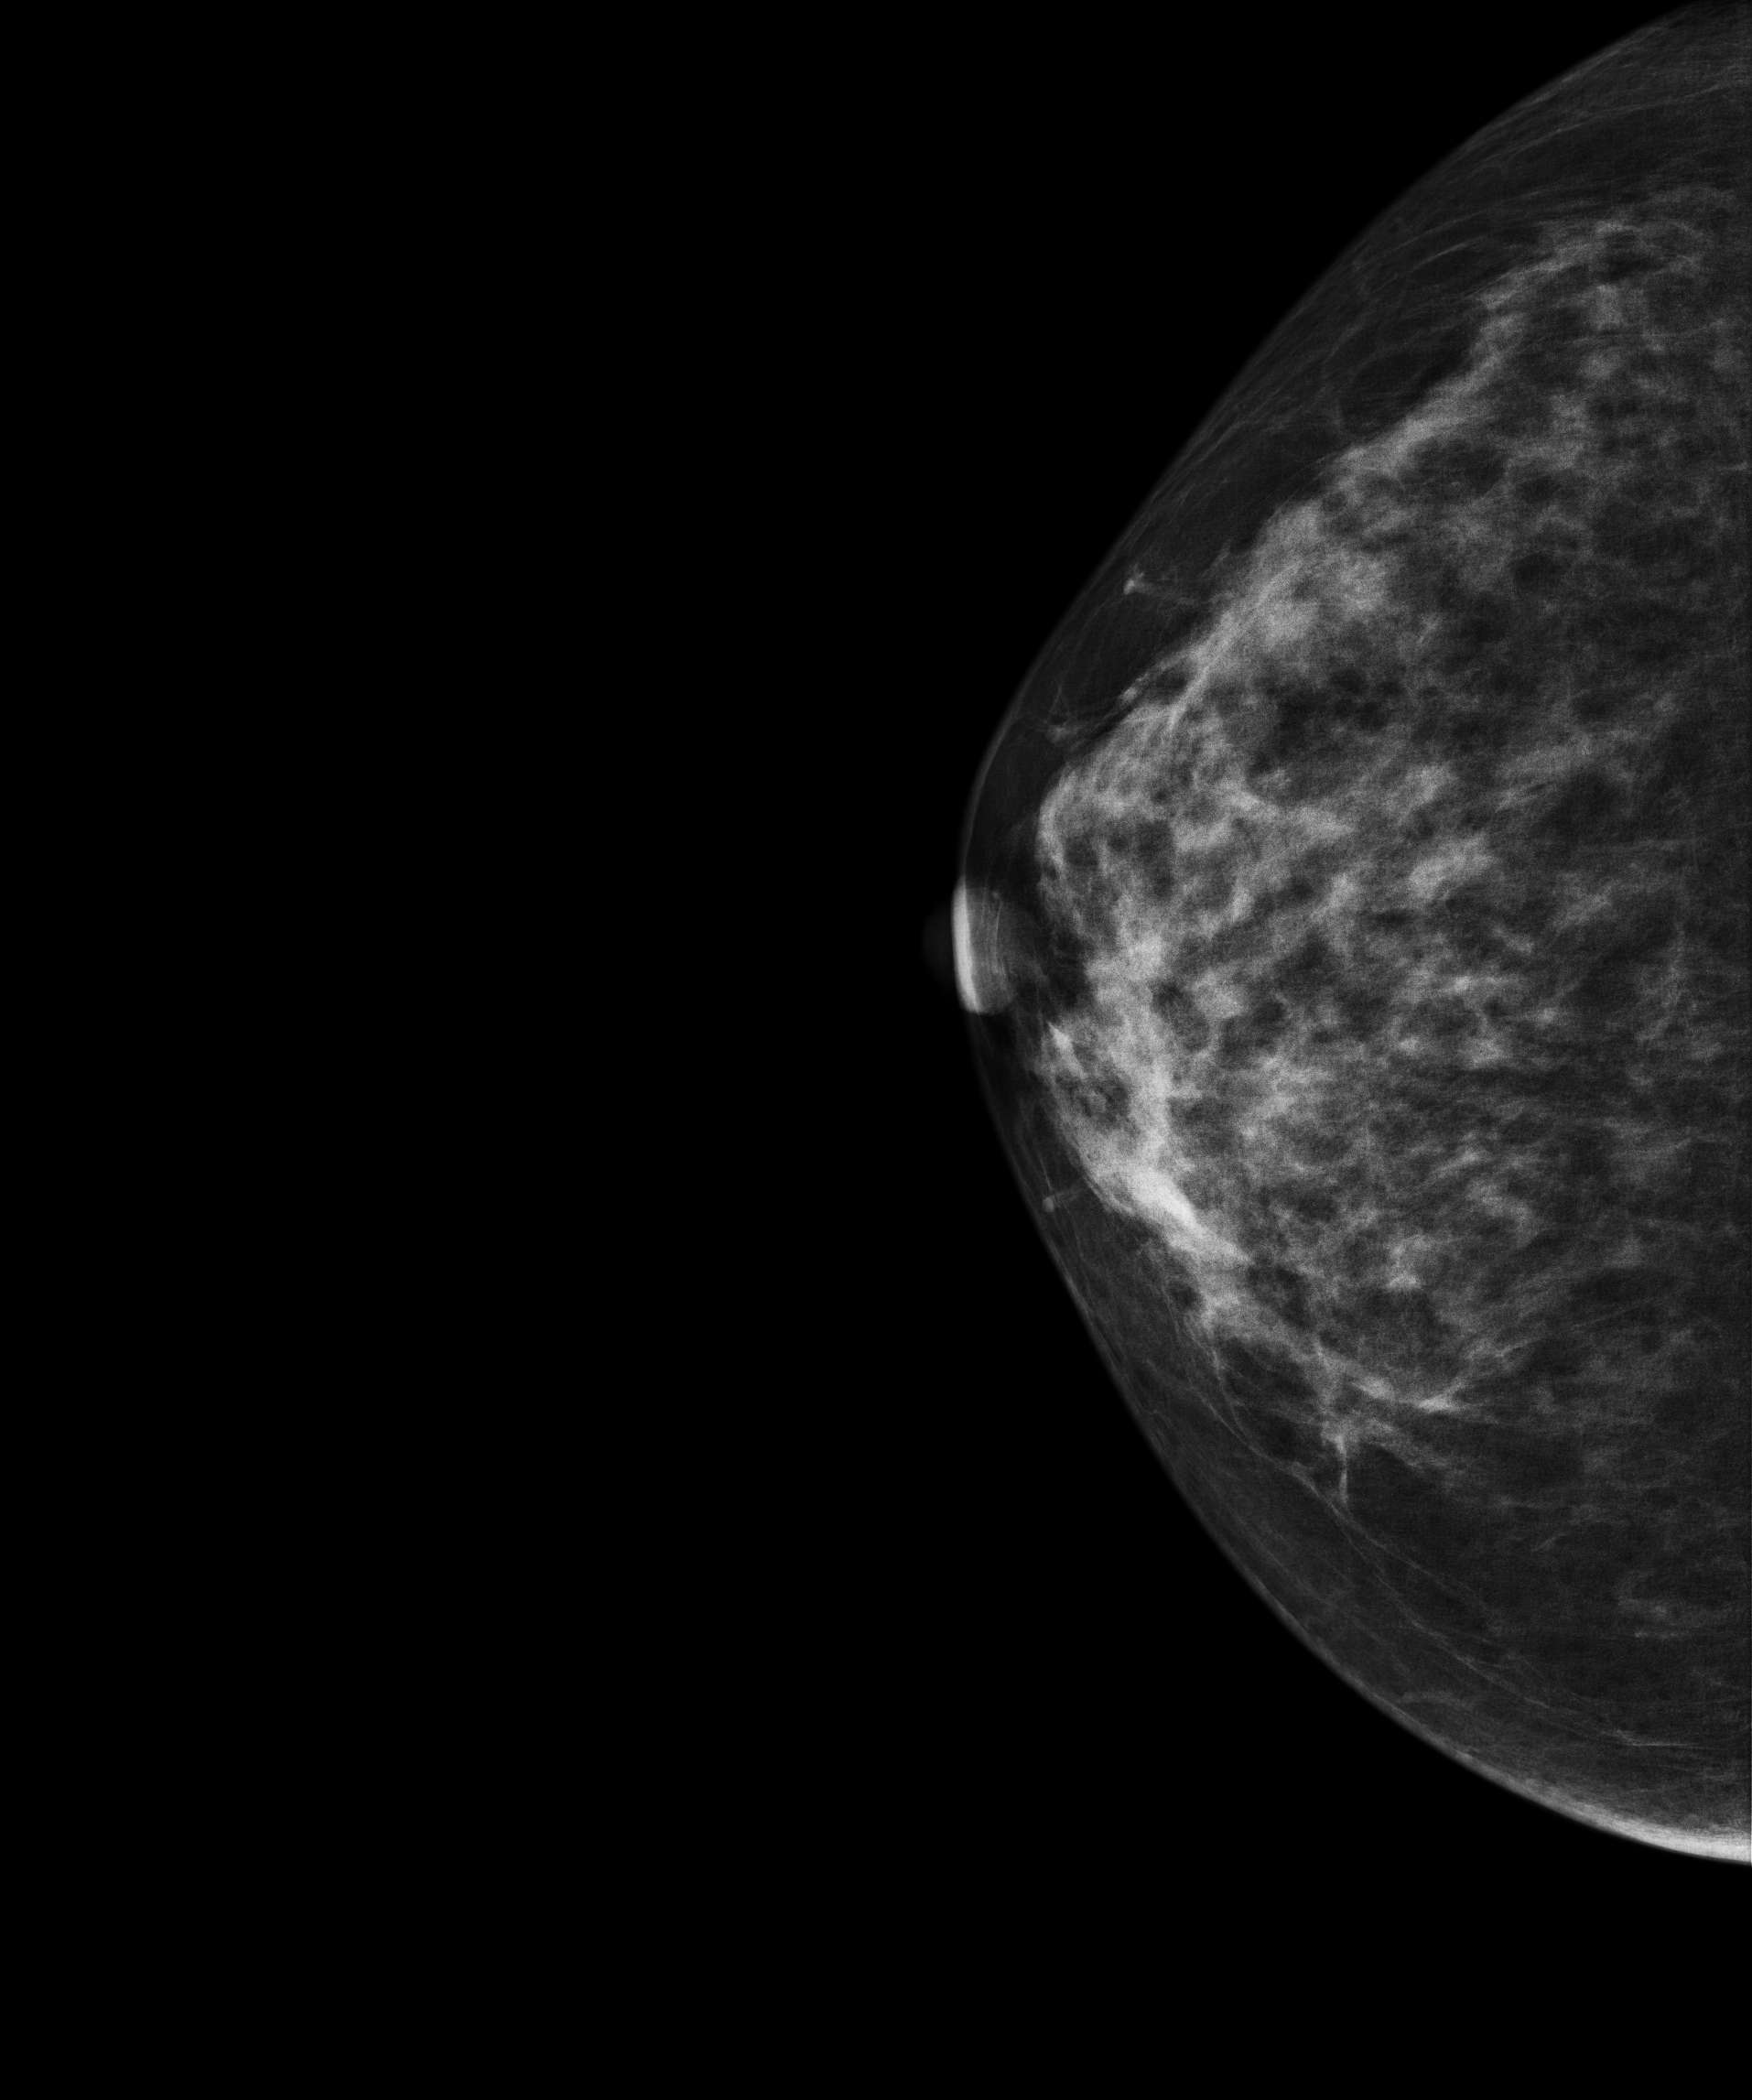
Right-breast mammogram, CC. 57-year-old patient.
Contralateral breast — no documented abnormality on this side.